MLO mammogram of the right breast. 53-year-old patient.
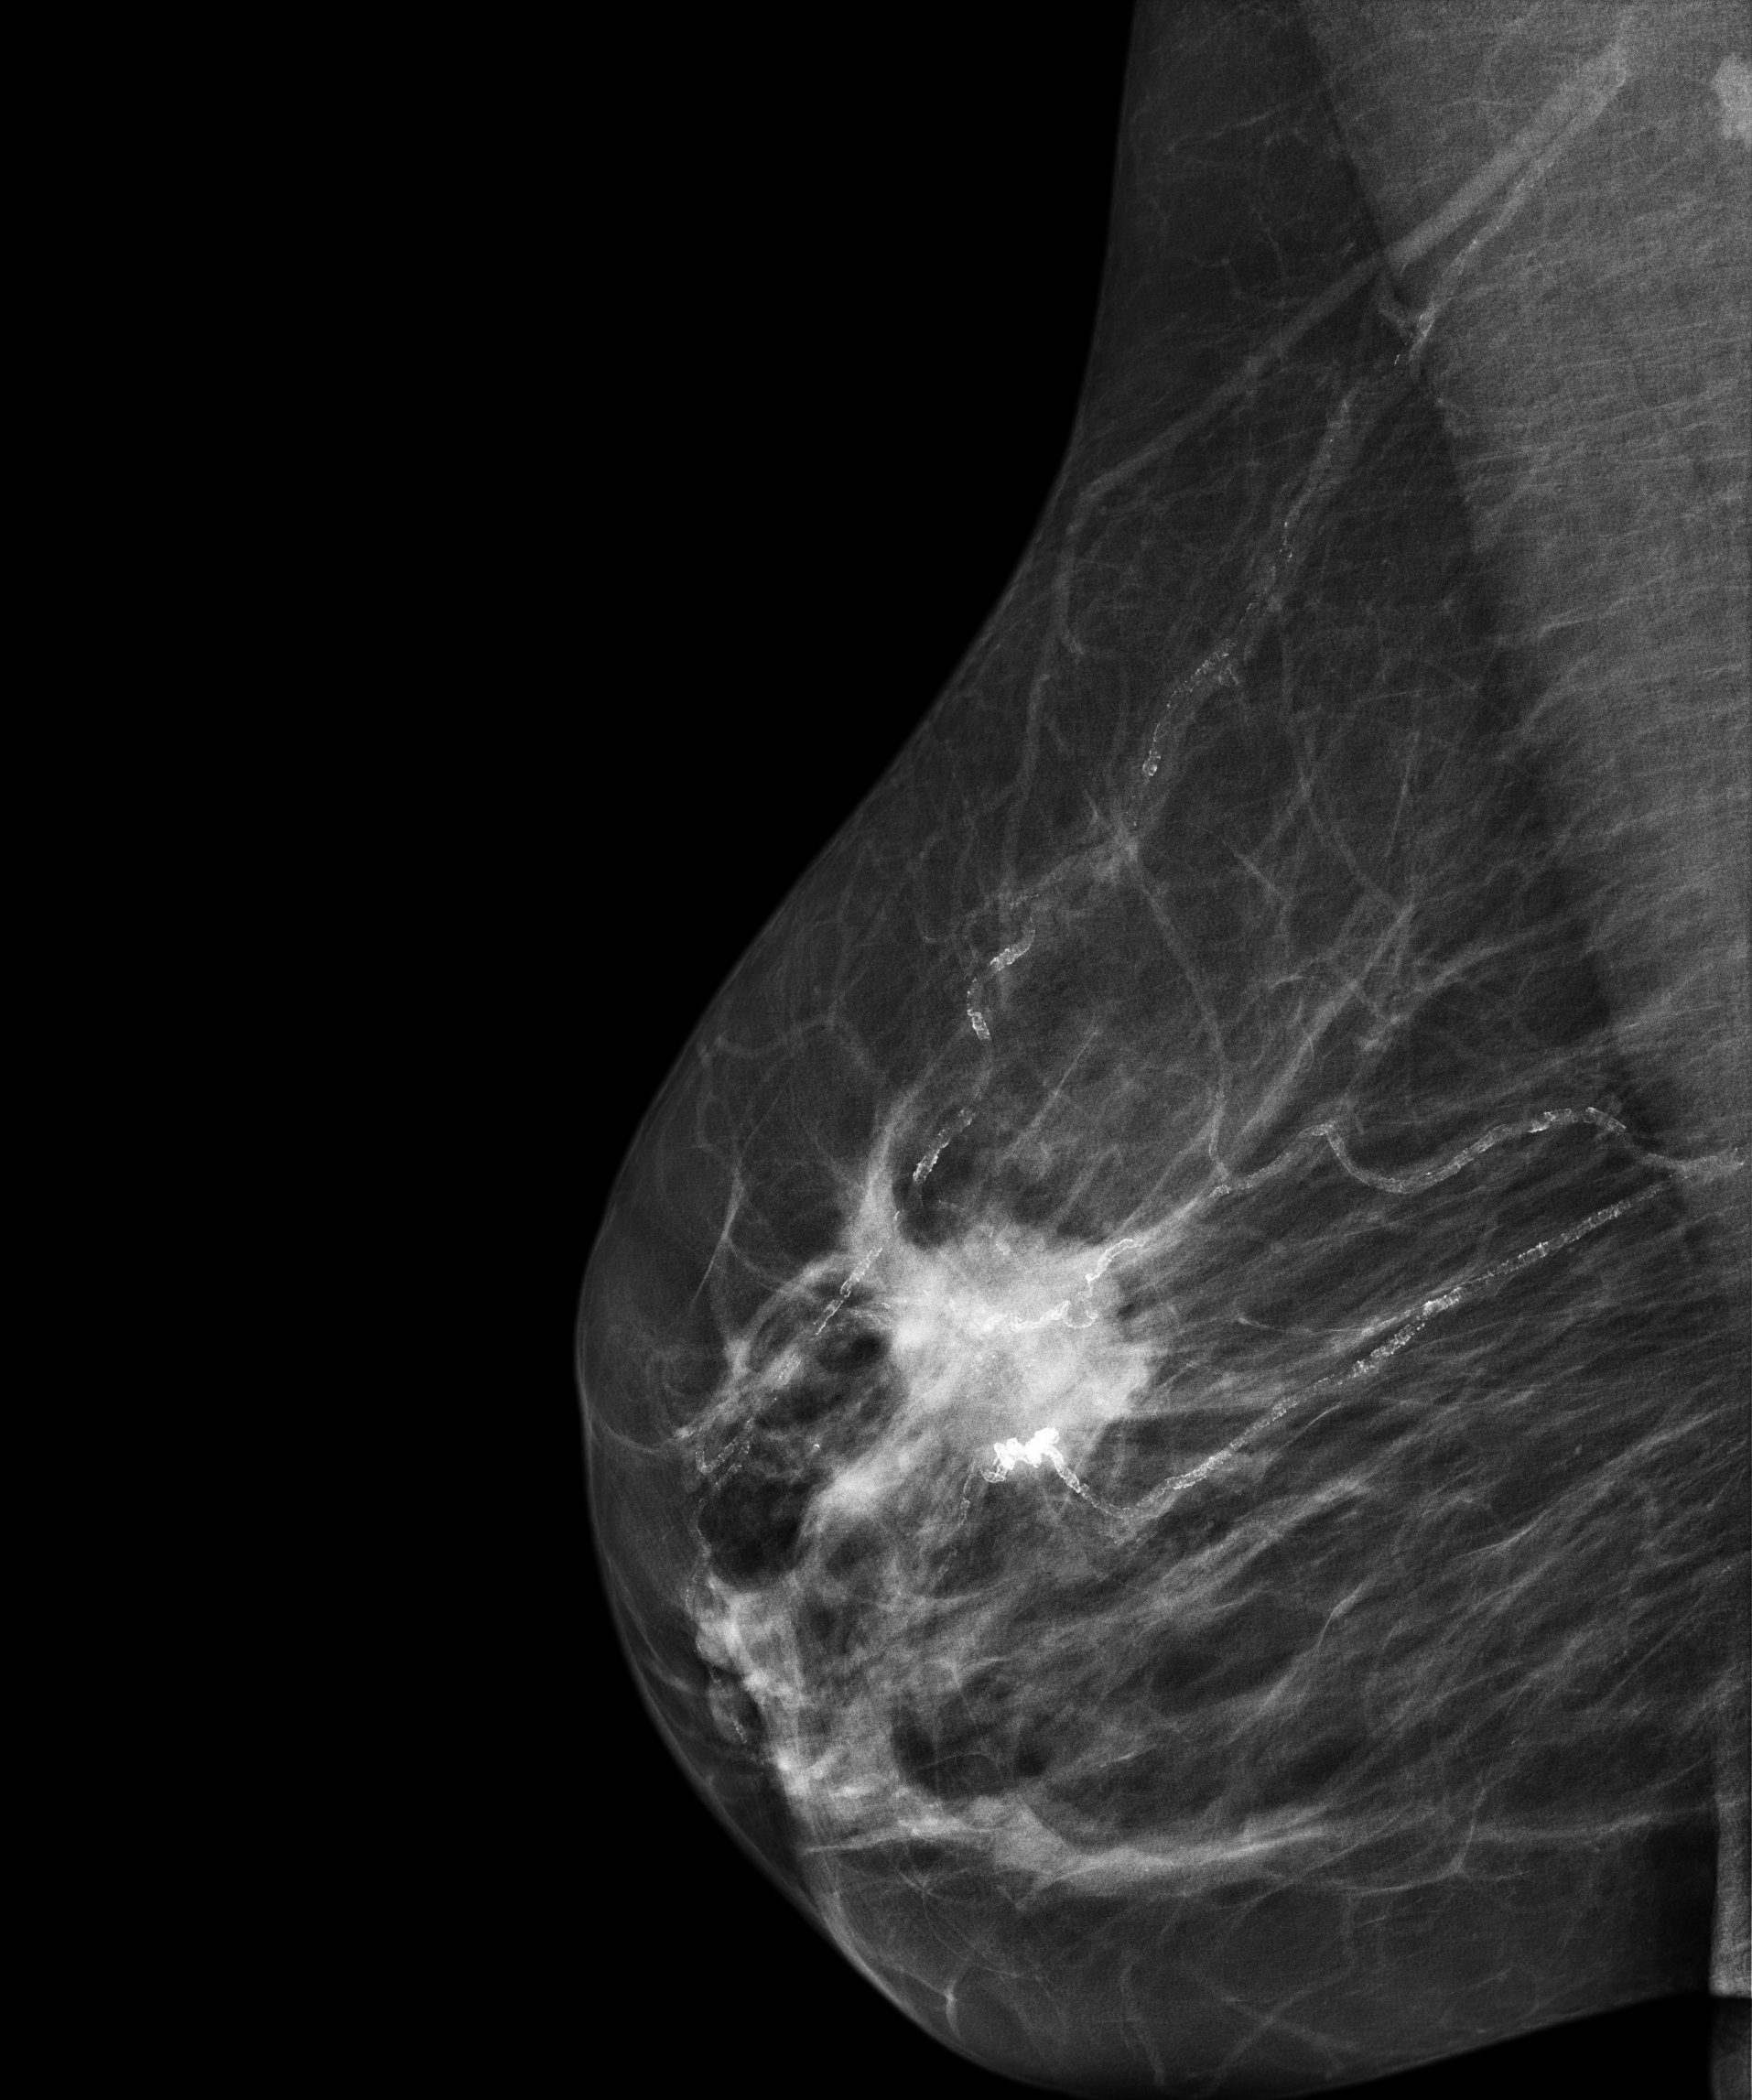
This breast has a mass and calcifications, pathology-confirmed malignant.